CC mammogram of the left breast. Patient age 57.
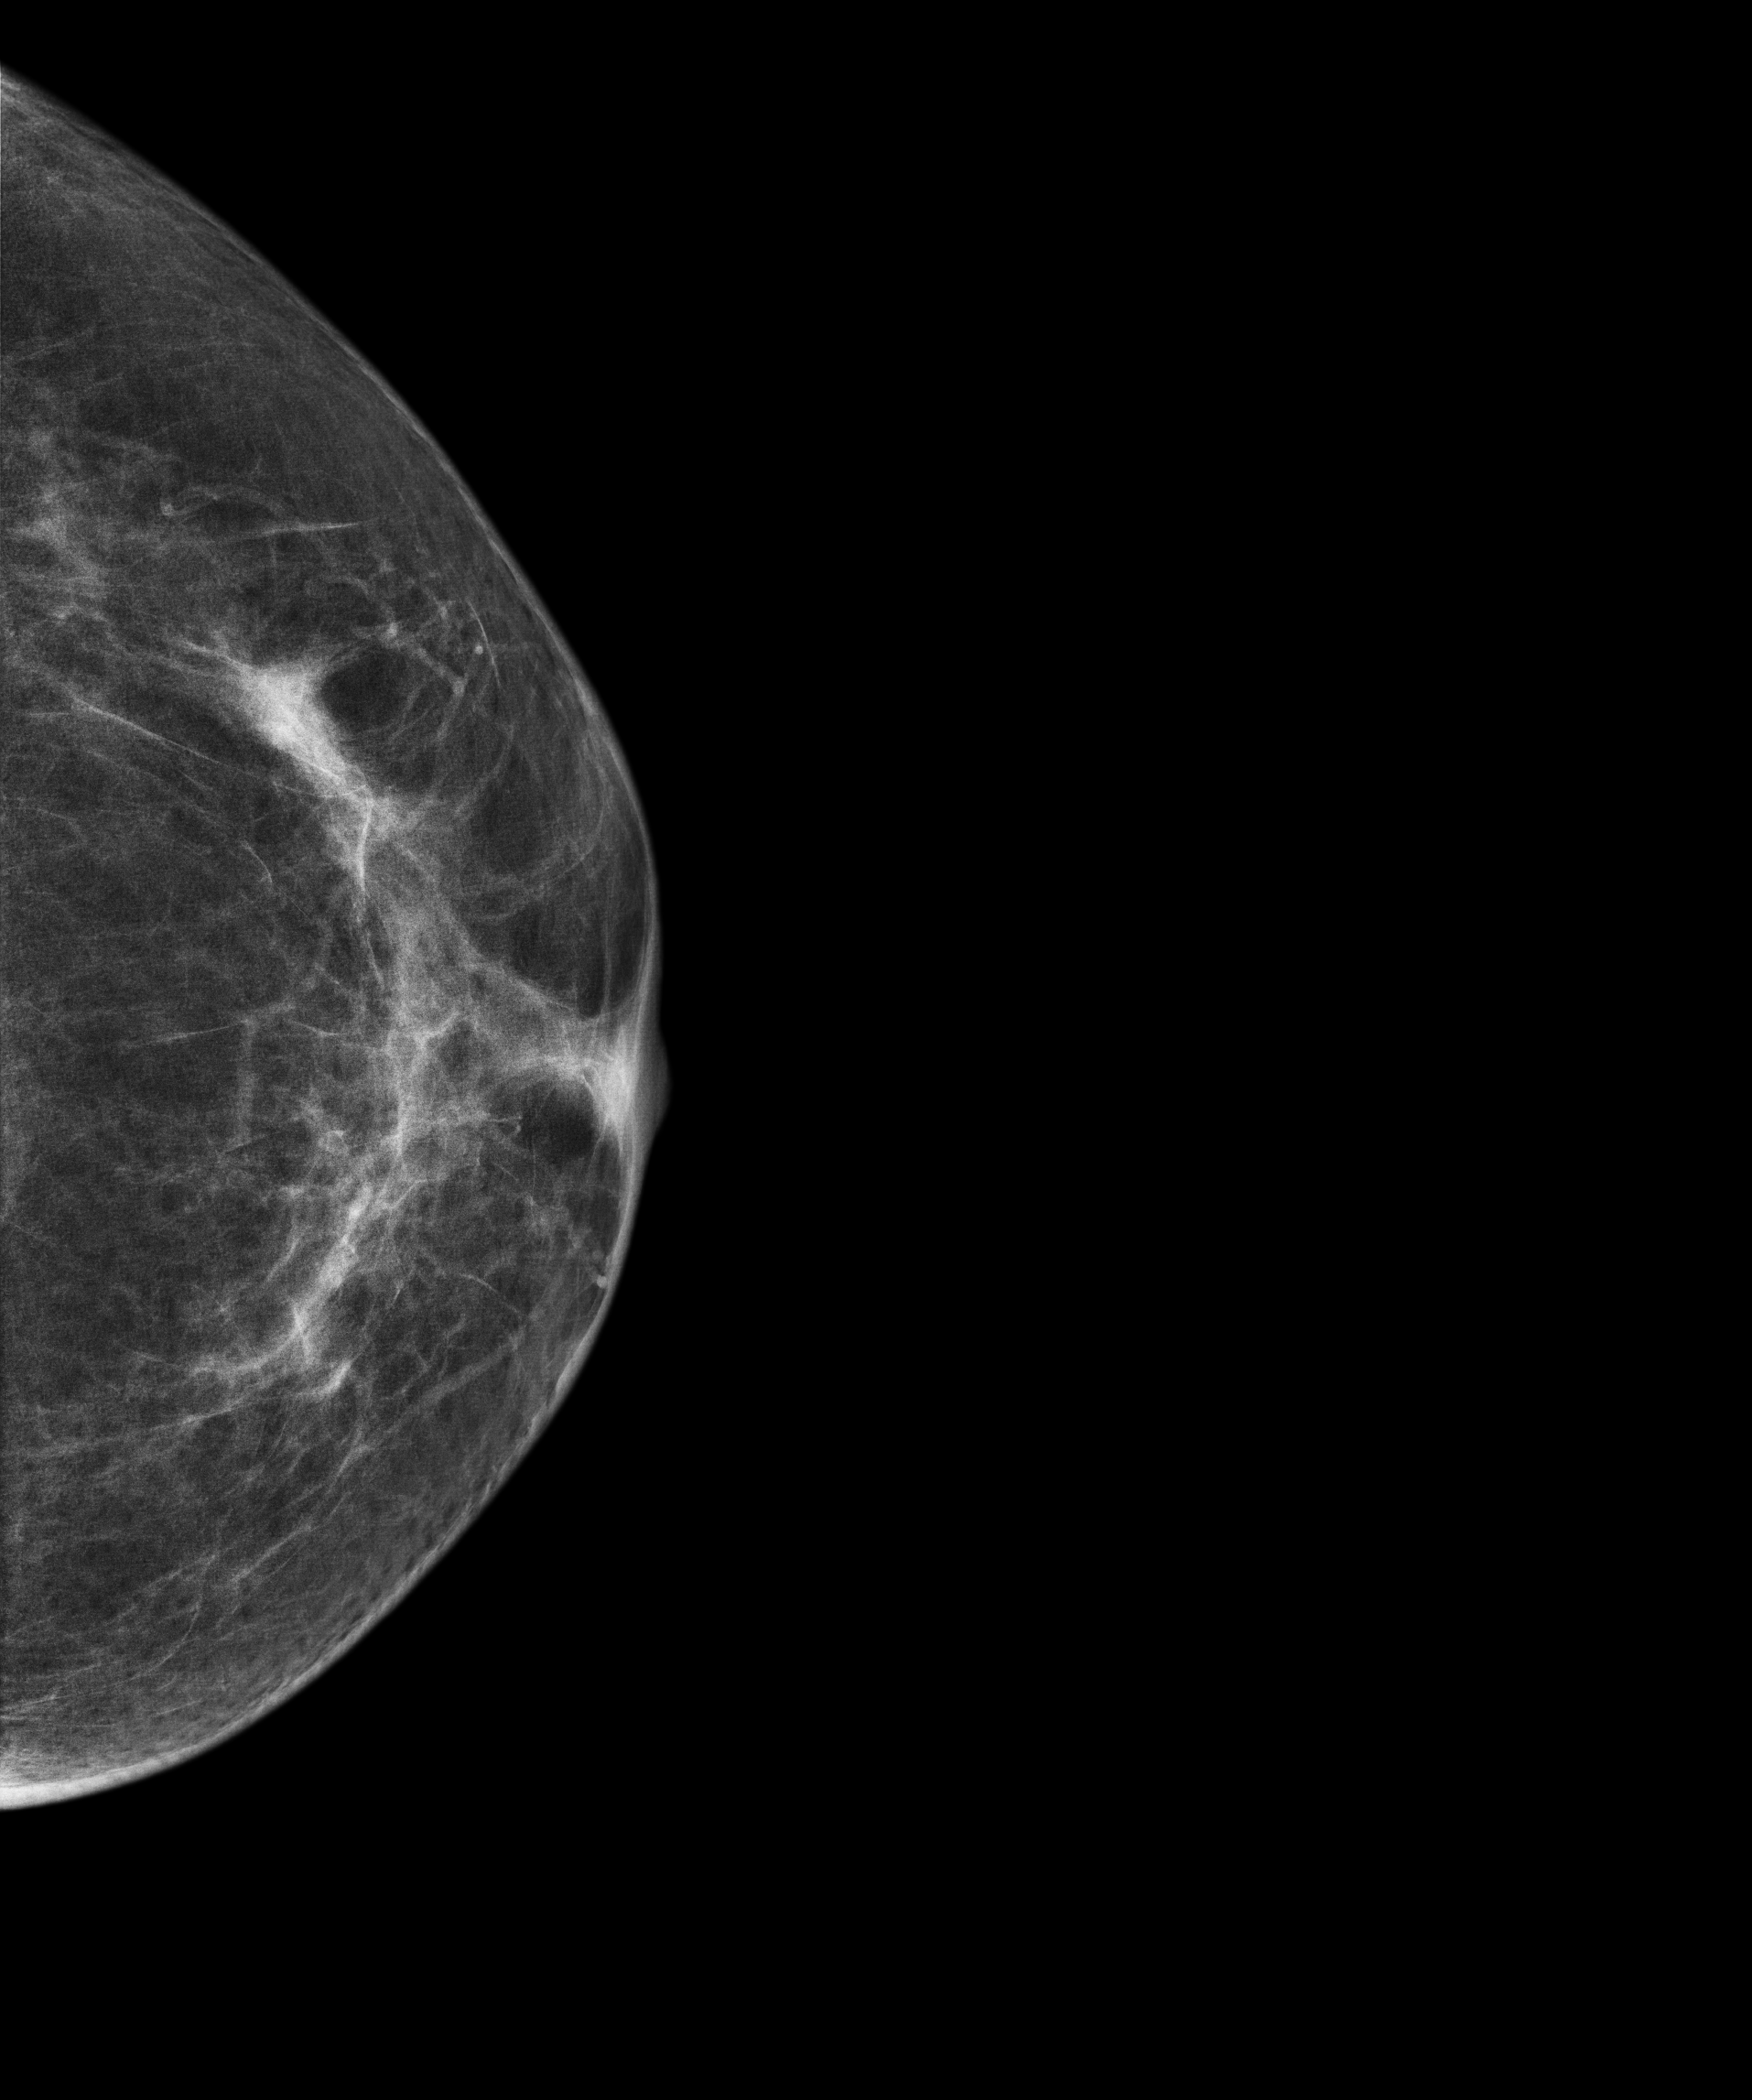
This breast has a mass, biopsy-confirmed malignant.